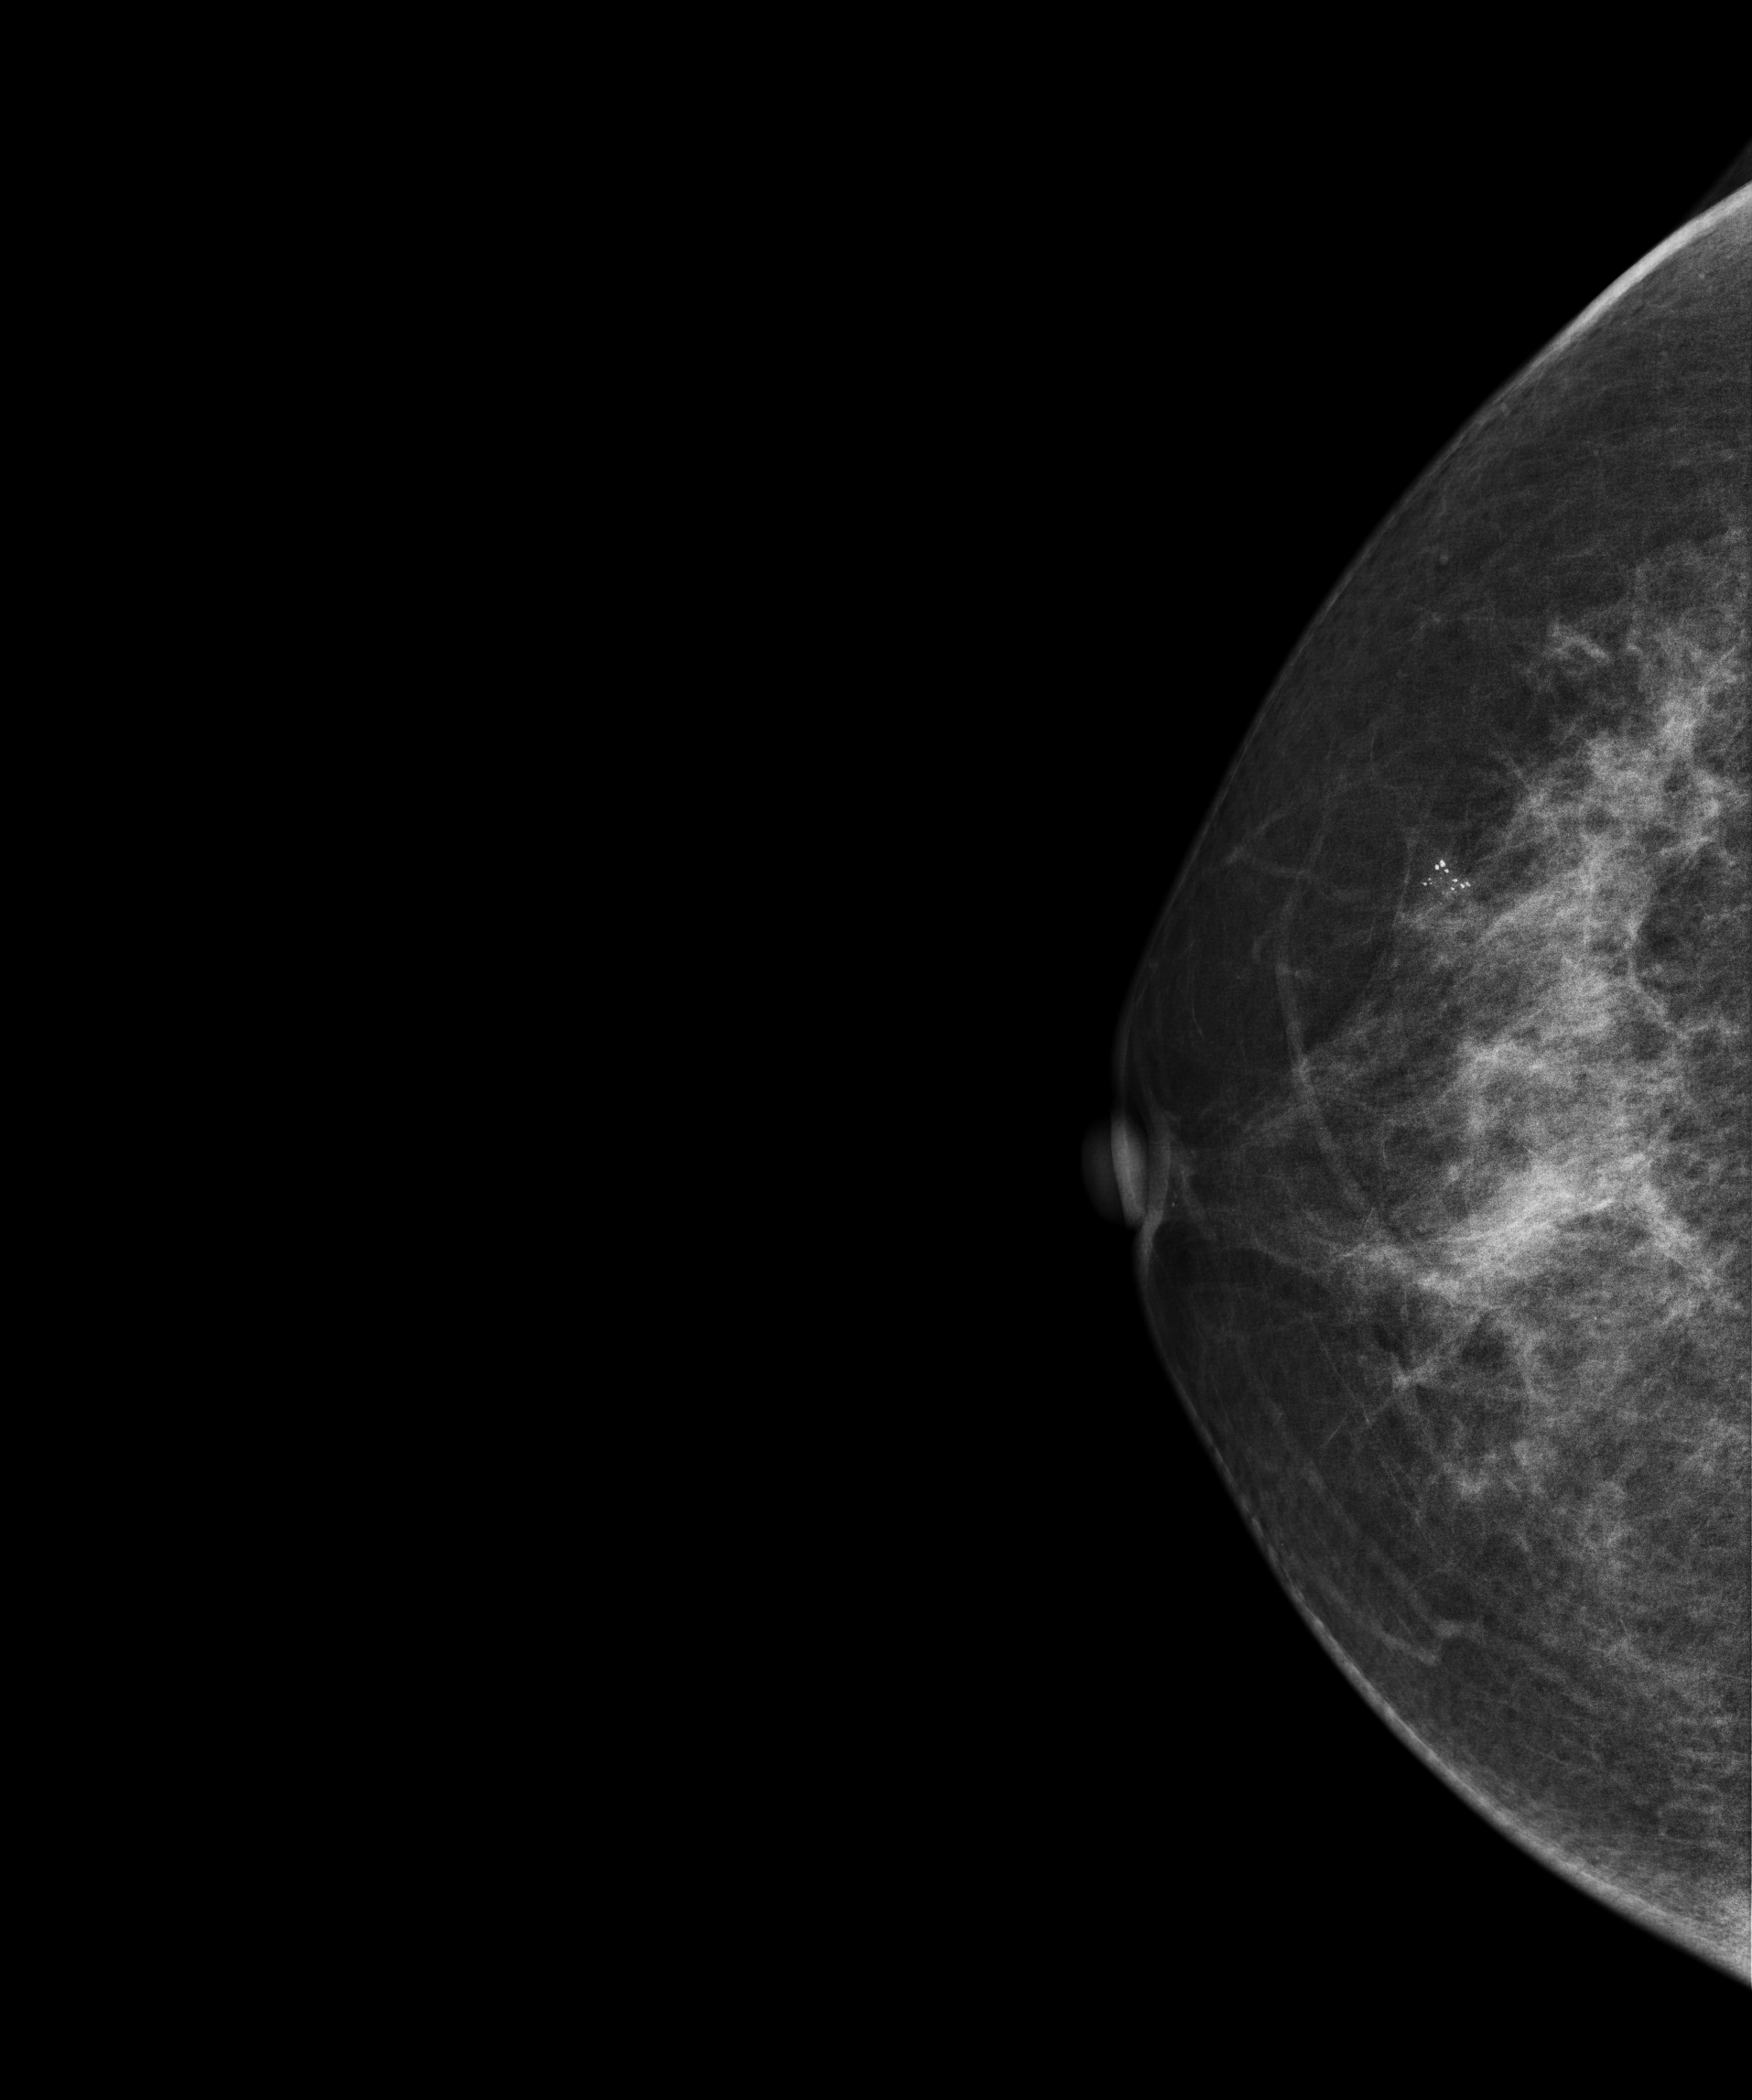
CC mammogram of the right breast. Patient age 58.
This breast has calcifications, biopsy-confirmed benign.